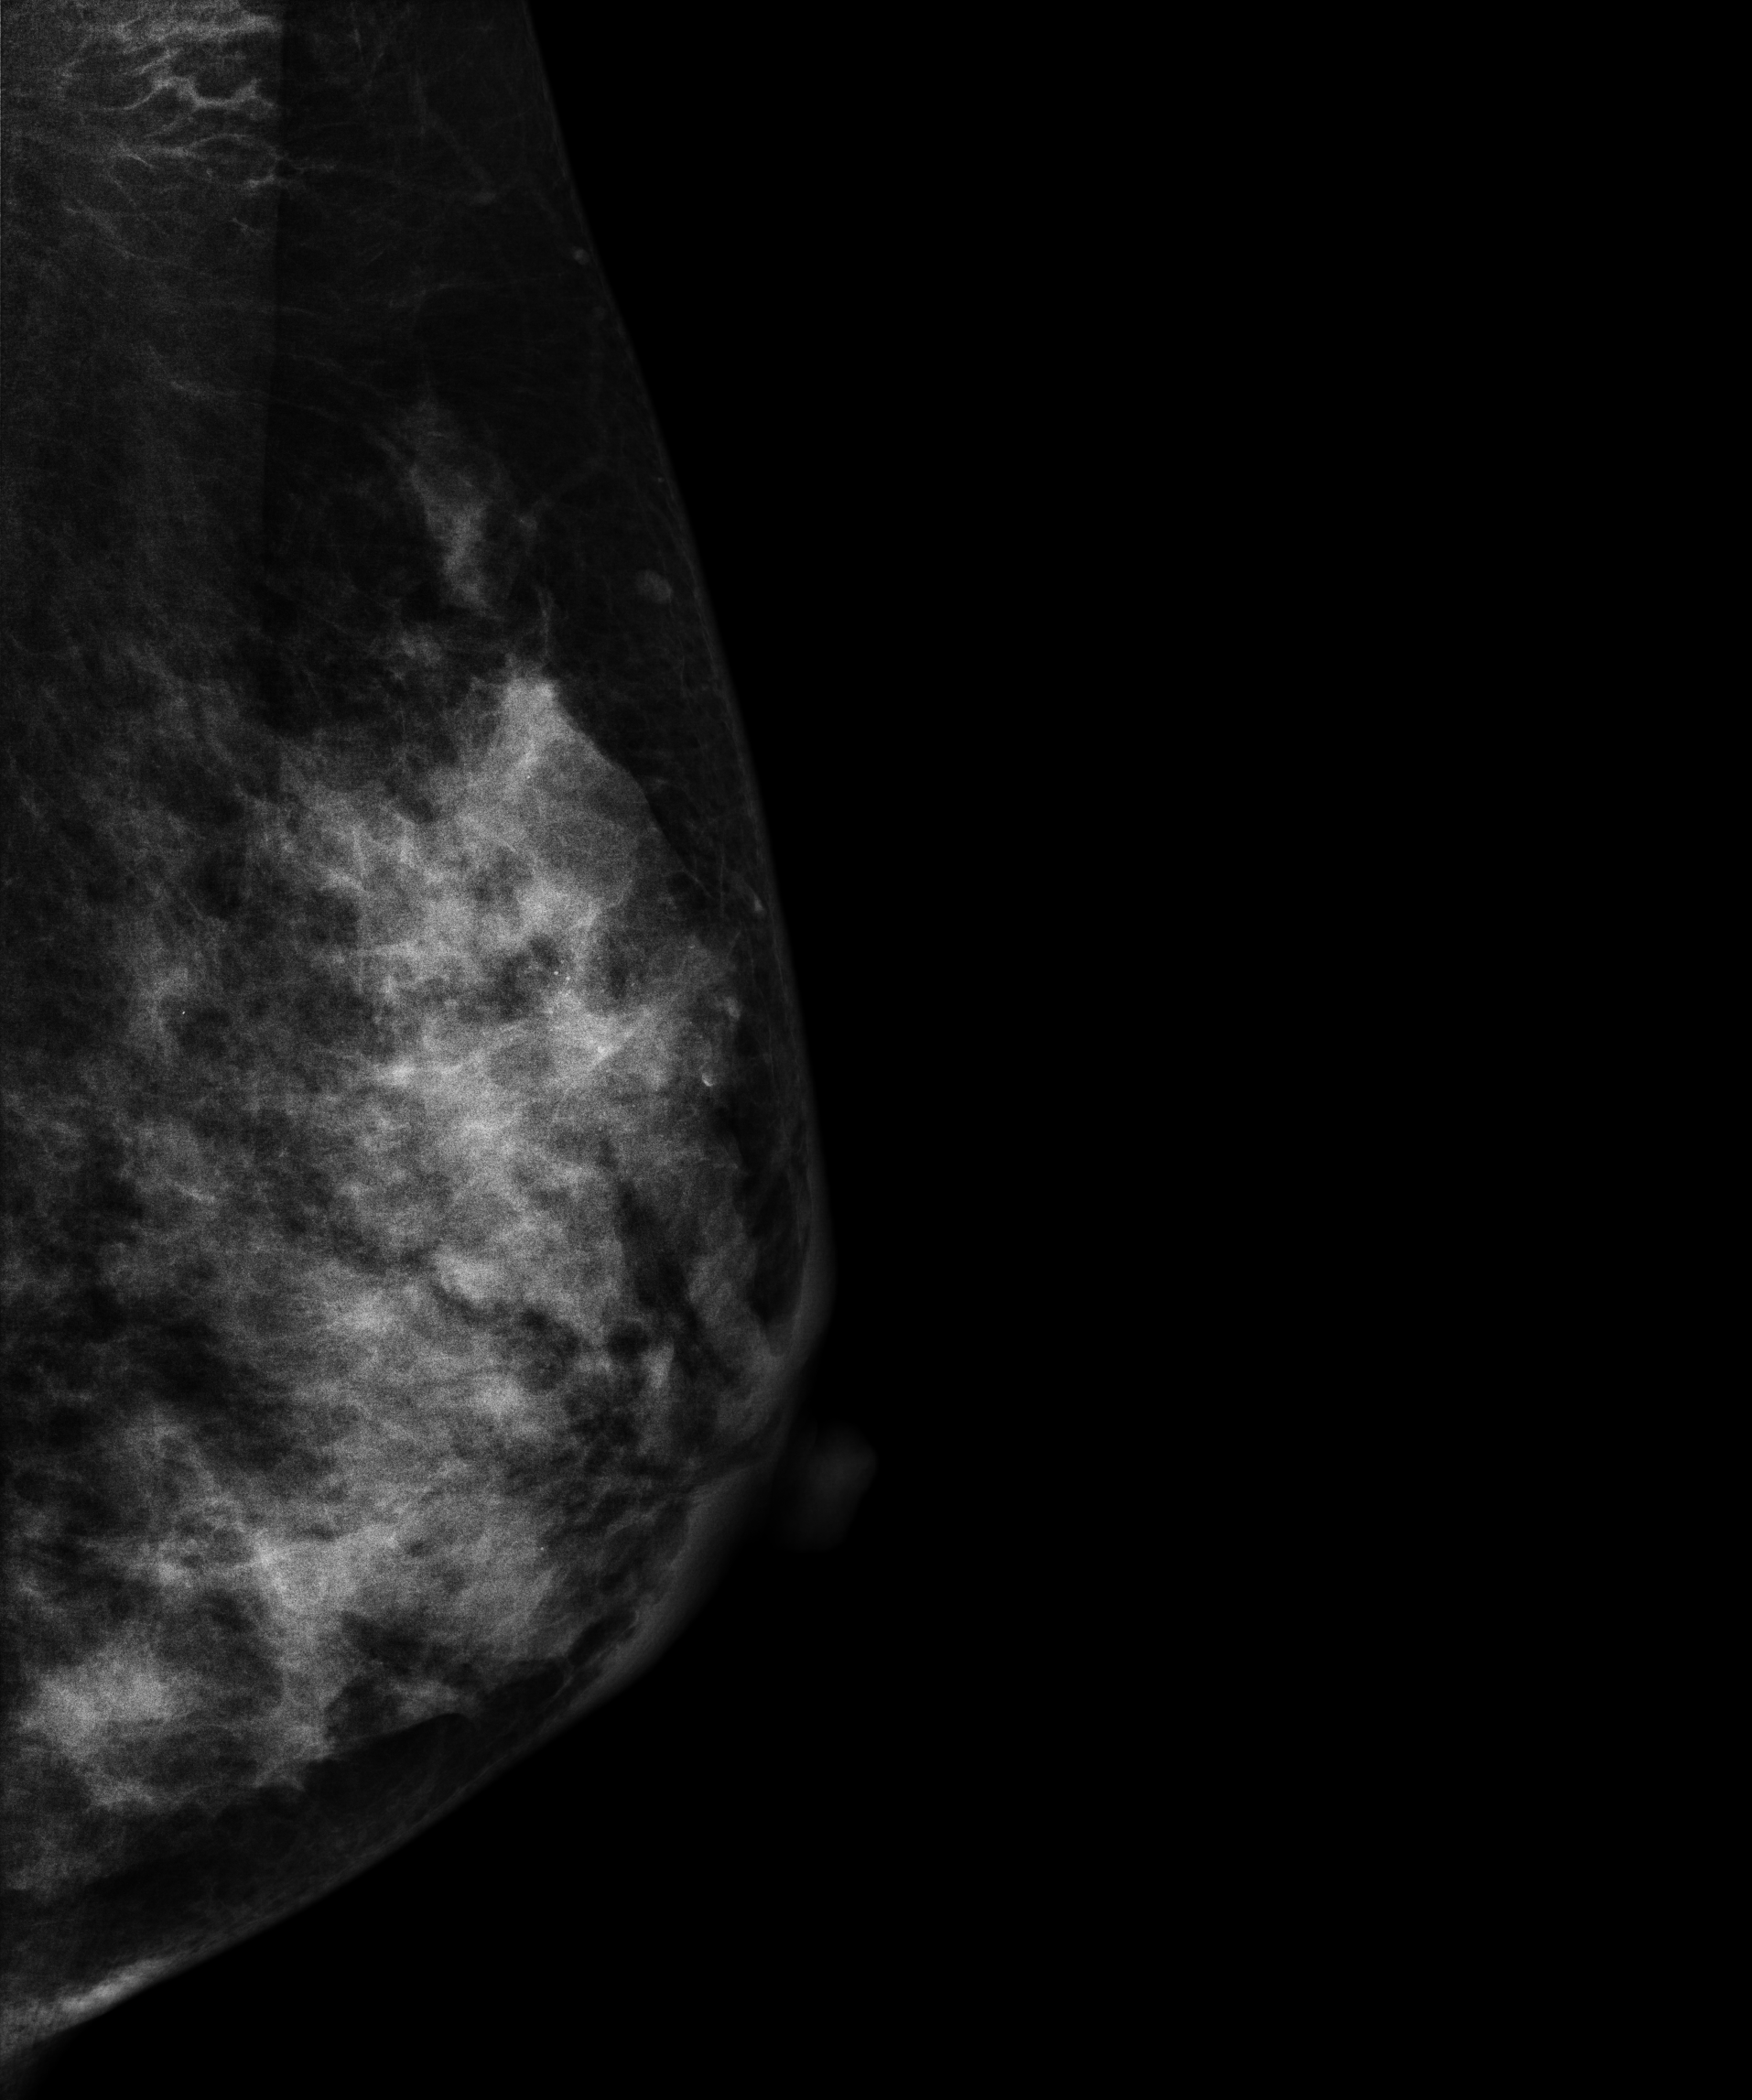
Left-breast mammogram, medio-lateral oblique. 47 y/o patient.
This breast has calcifications, pathology-confirmed malignant.